Mammogram, left breast, medio-lateral oblique view. 44 y/o patient.
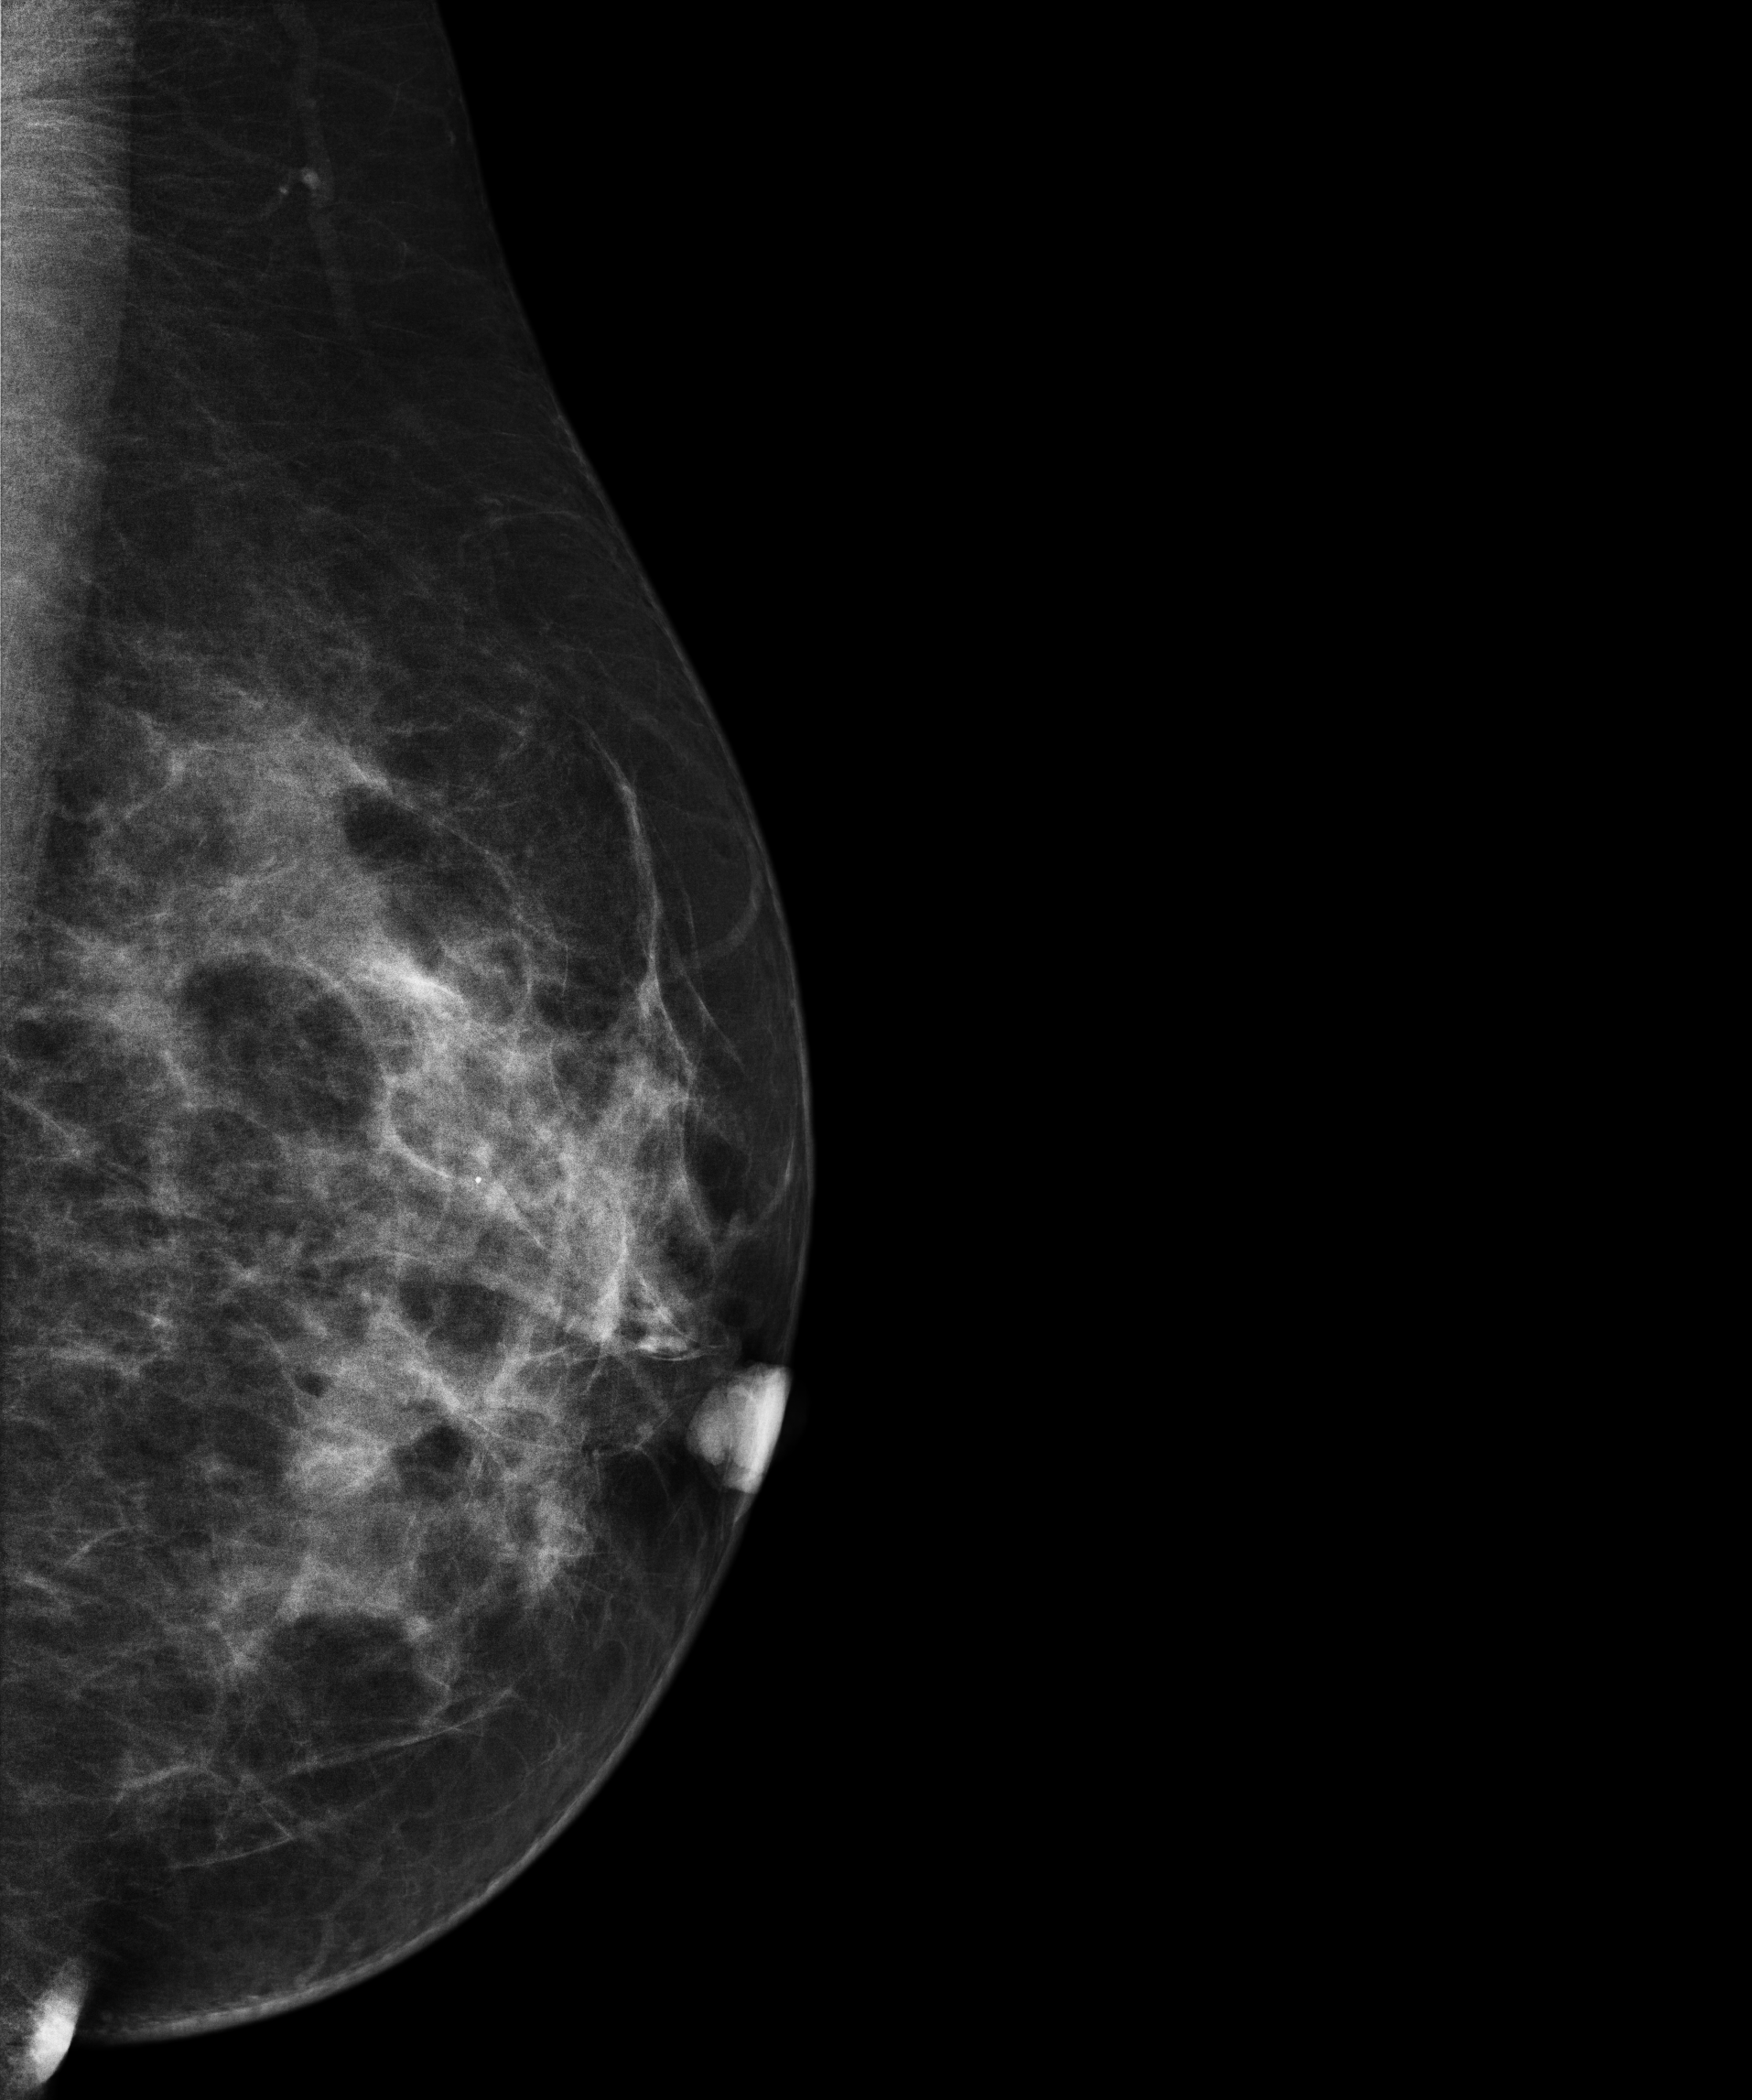
Contralateral breast — no documented abnormality on this side.